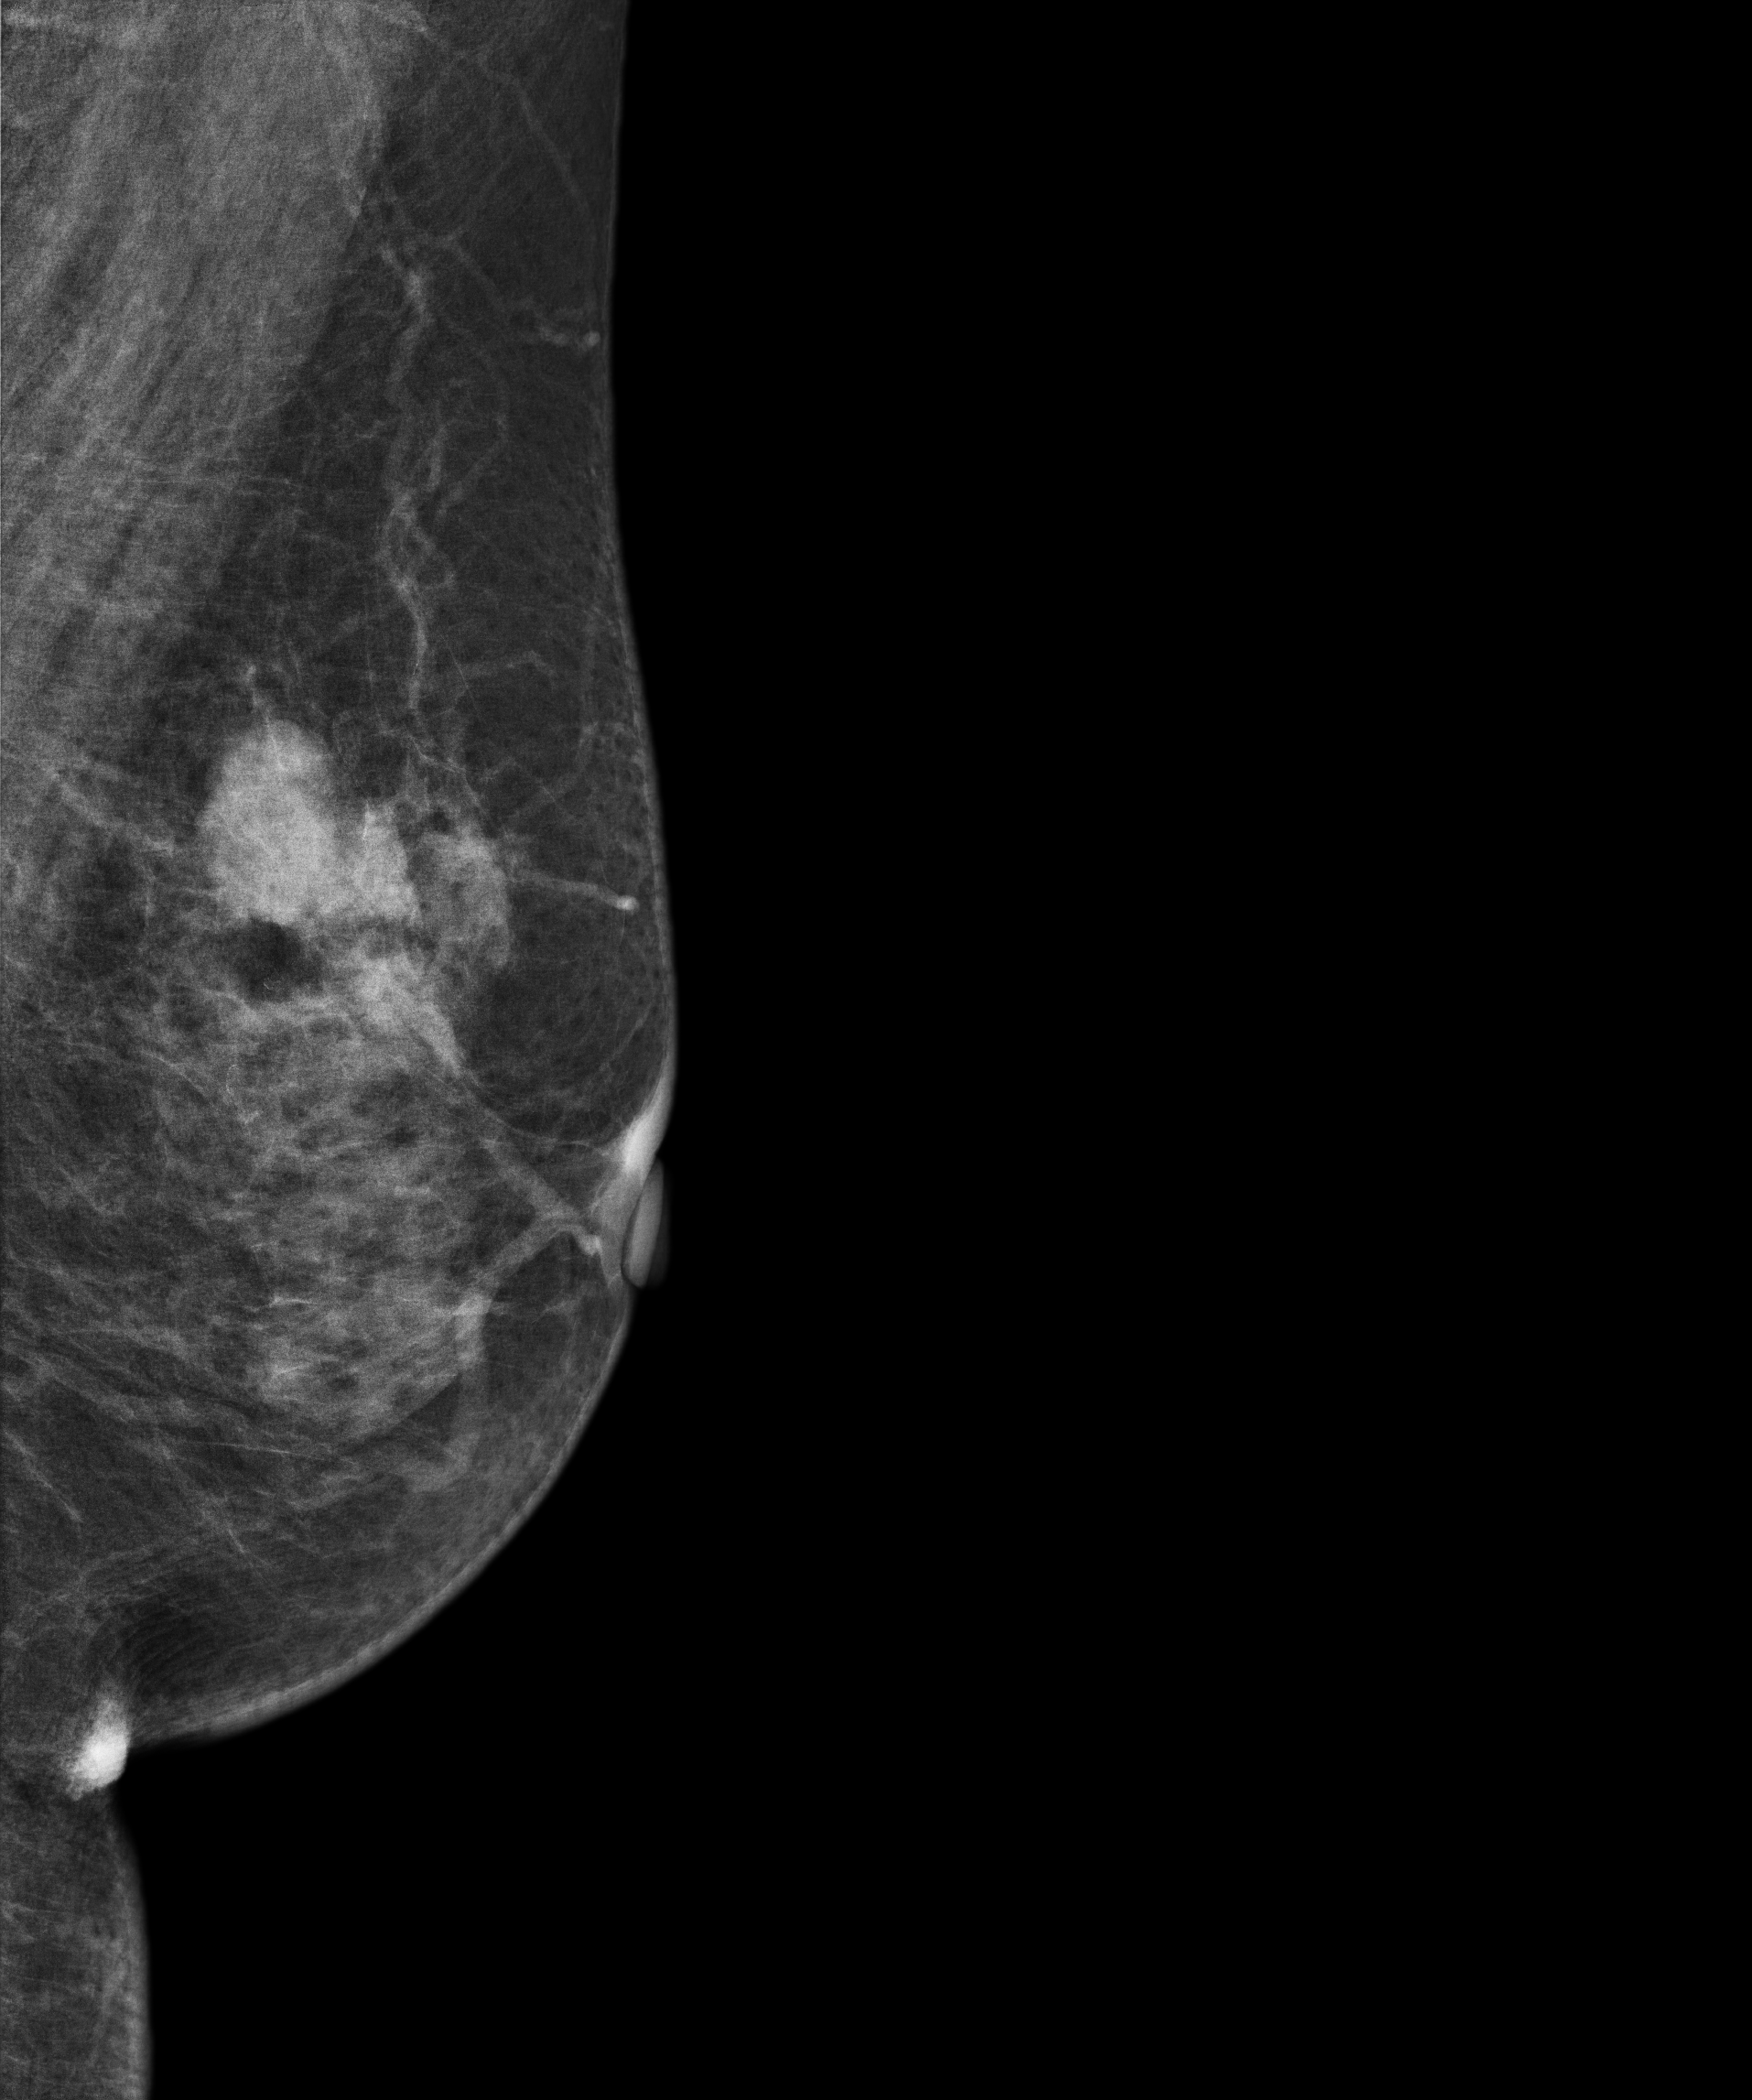
Left-breast mammogram, medio-lateral oblique. 77 y/o patient.
This breast has a mass, biopsy-proven malignant. Molecular subtype: luminal B.